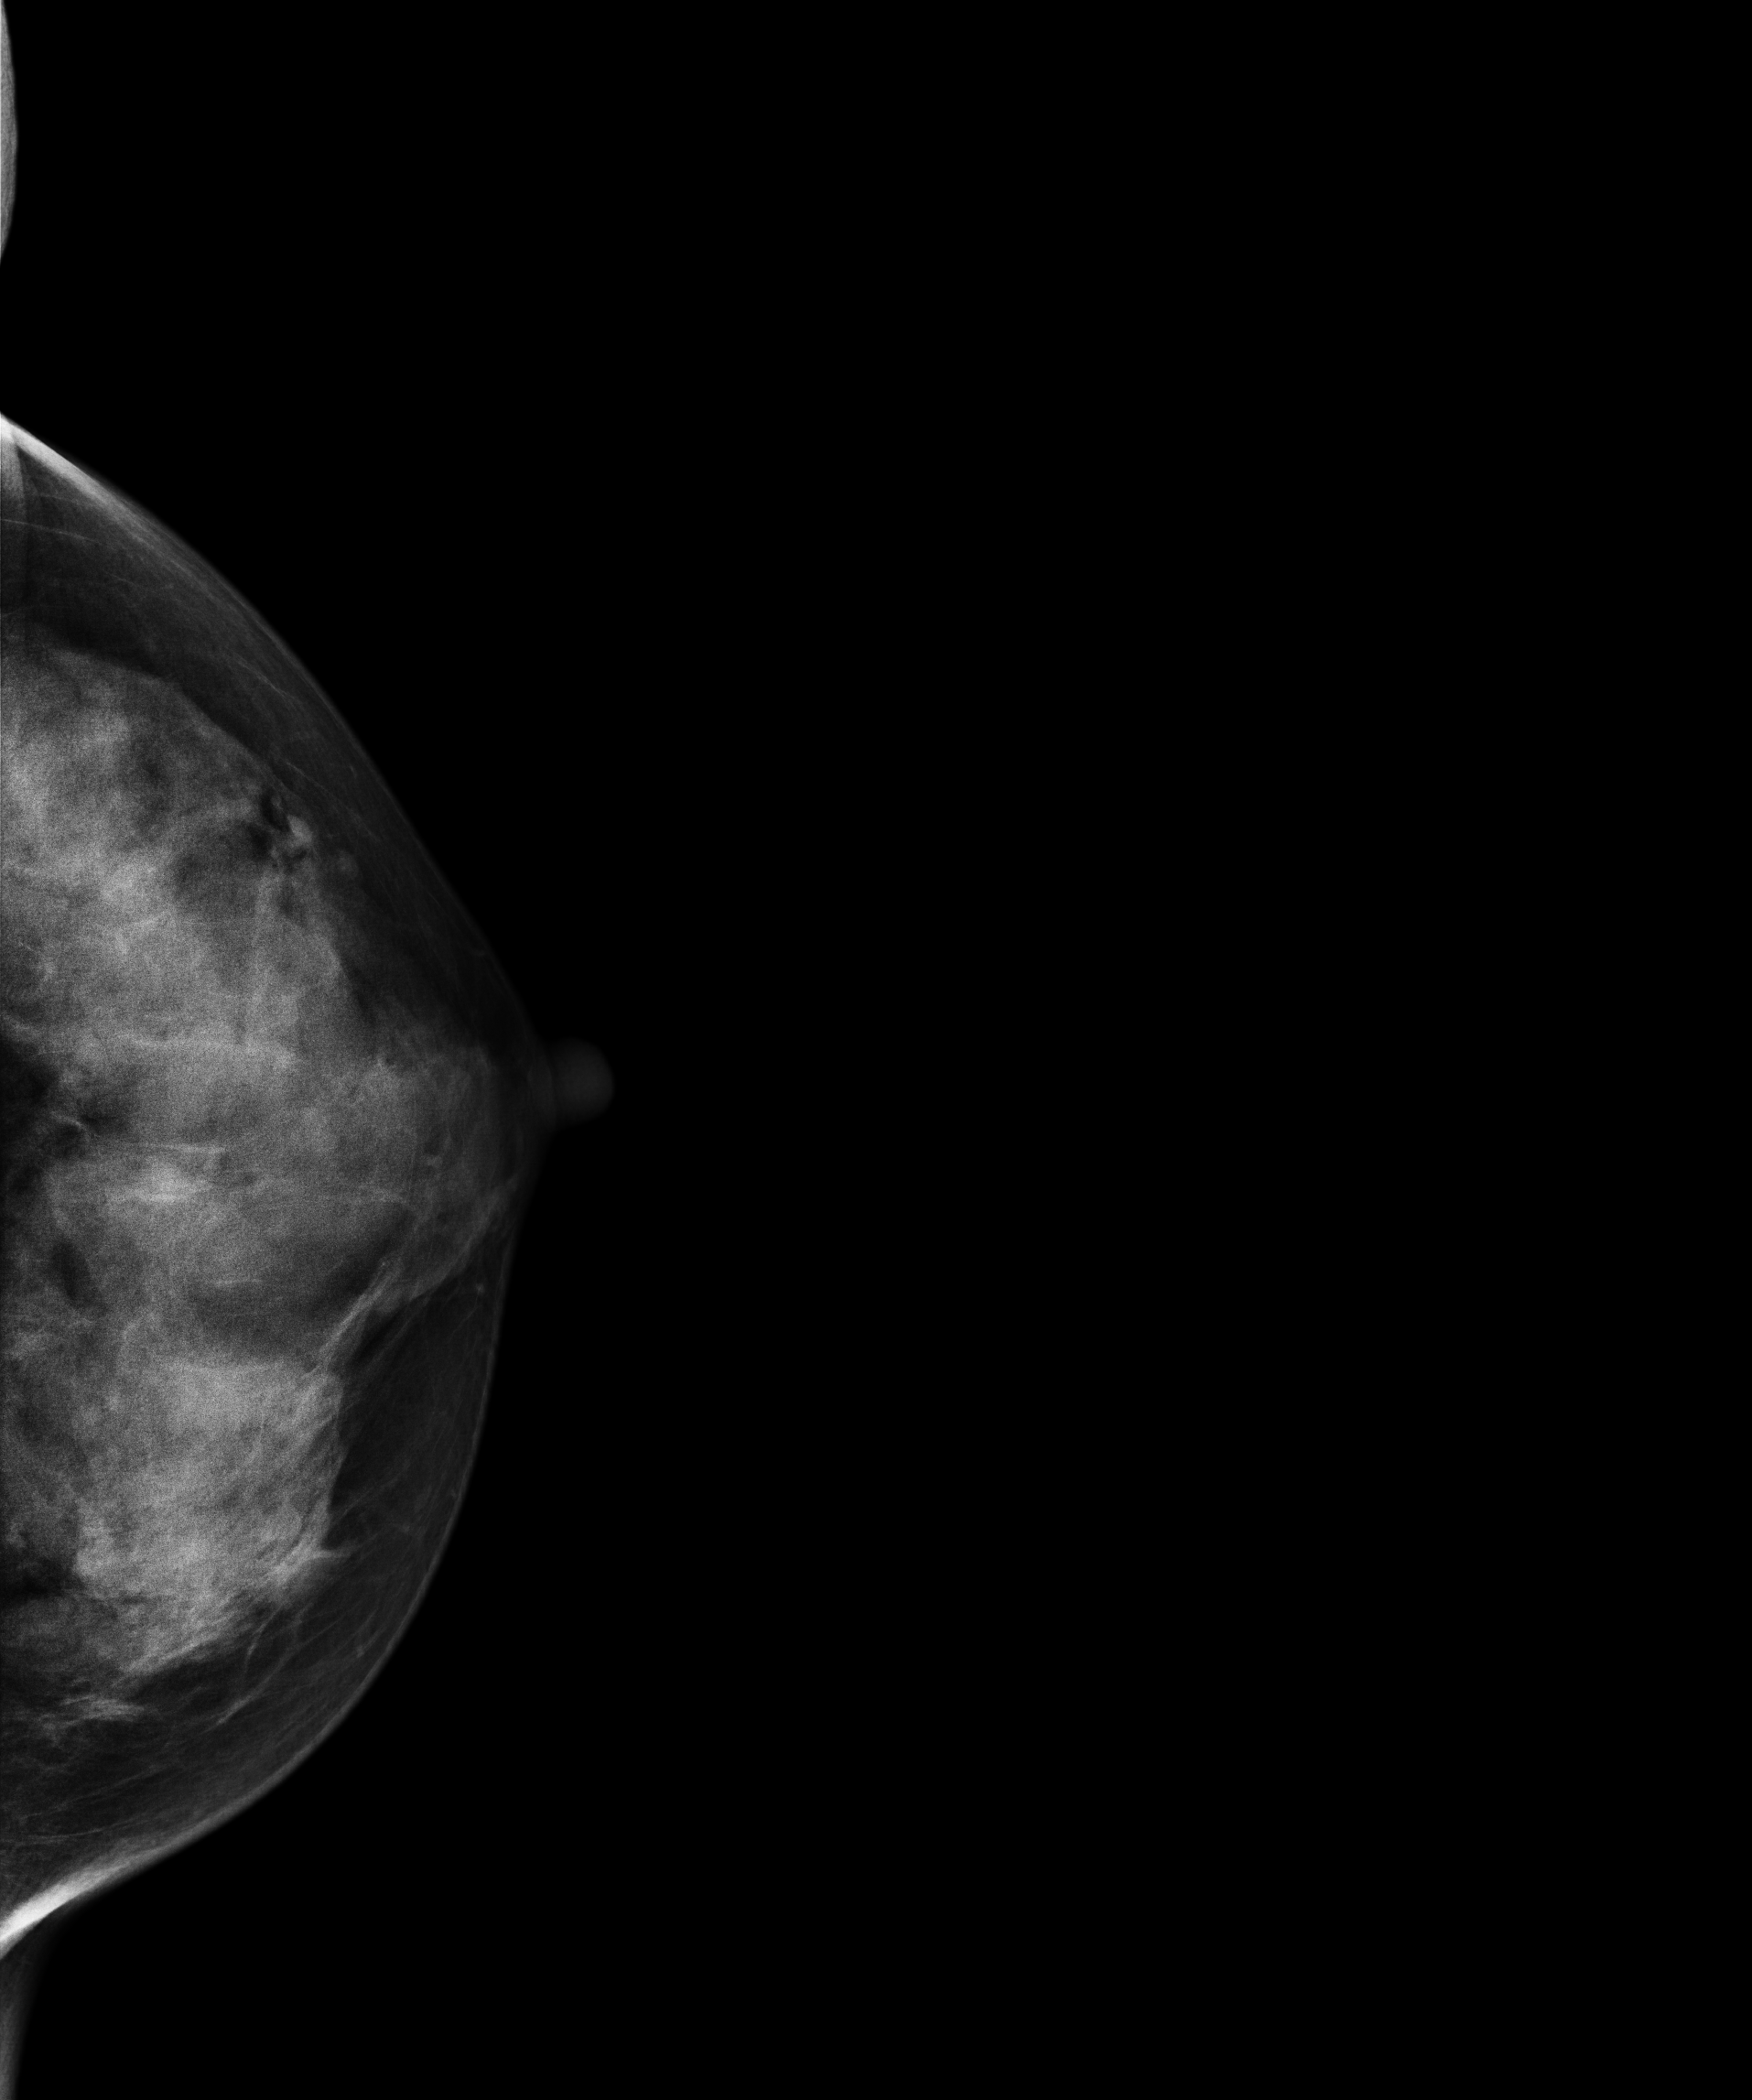
Left-breast mammogram, cranio-caudal. 43-year-old patient.
Contralateral breast — no documented abnormality on this side.